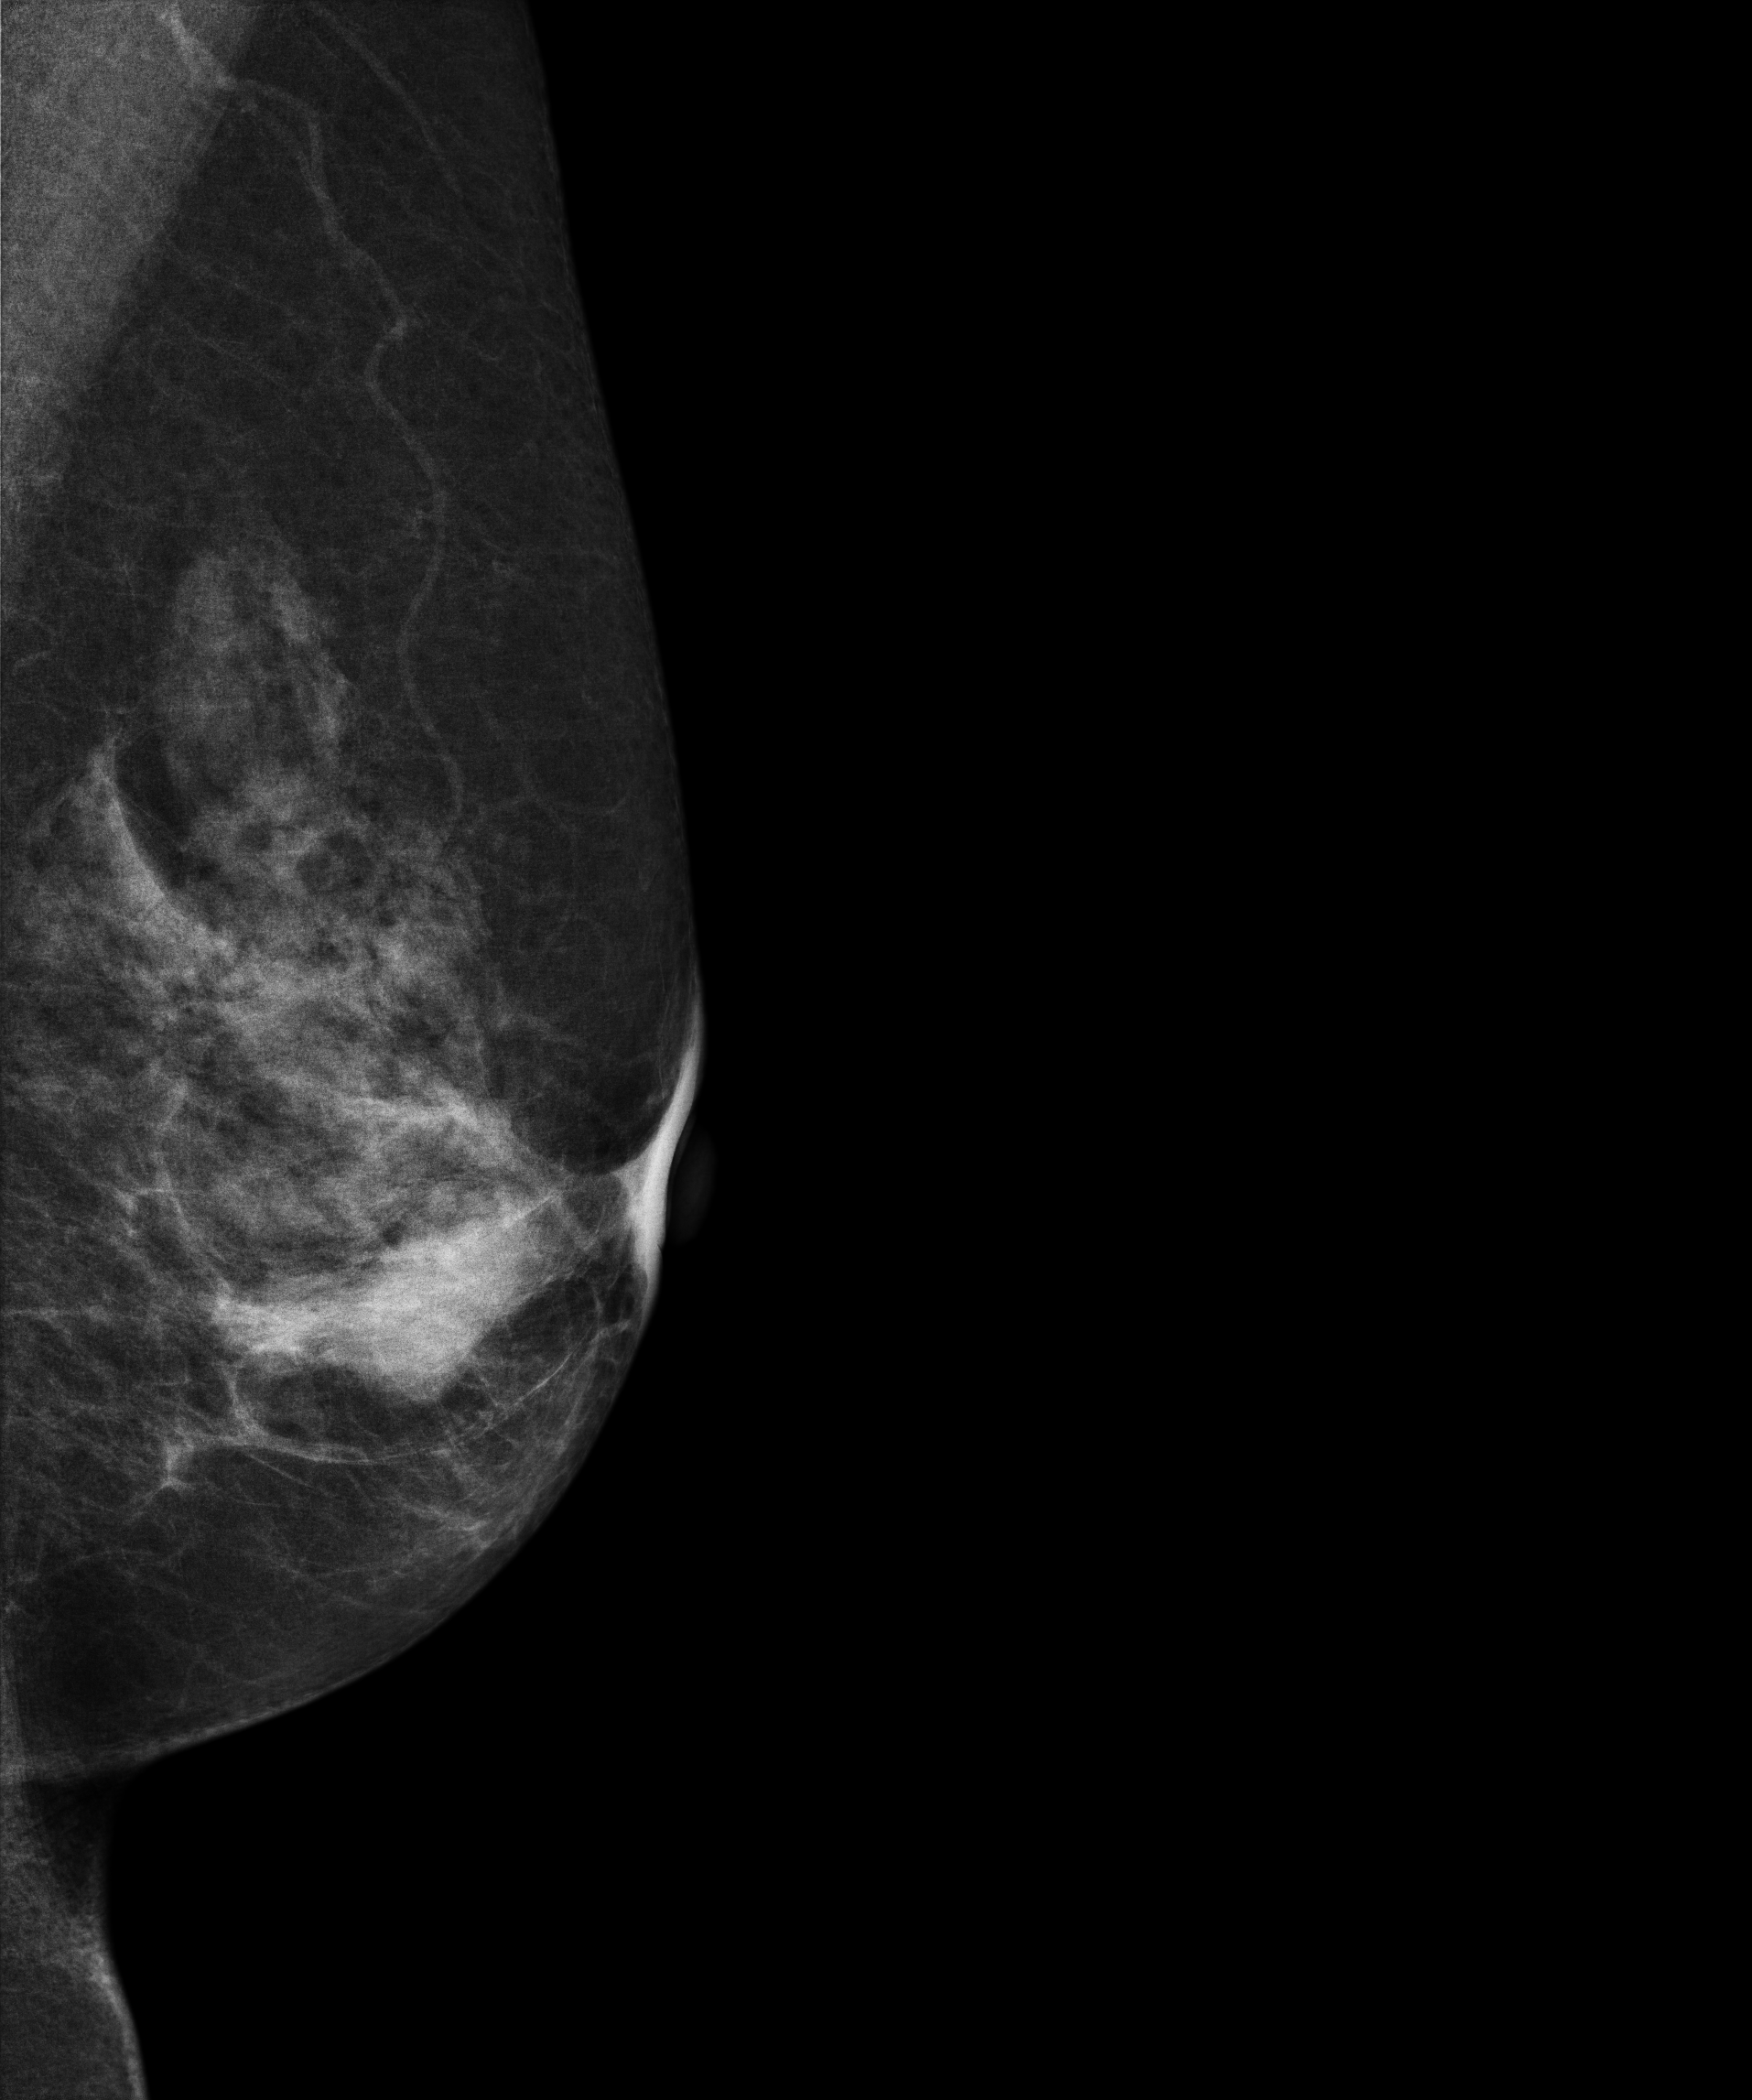
Digital mammography. Left breast, medio-lateral oblique projection. 65 y/o patient.
This breast has a mass, biopsy-proven malignant. Molecular subtype: luminal B.